Mammogram — right CC. Patient age 57.
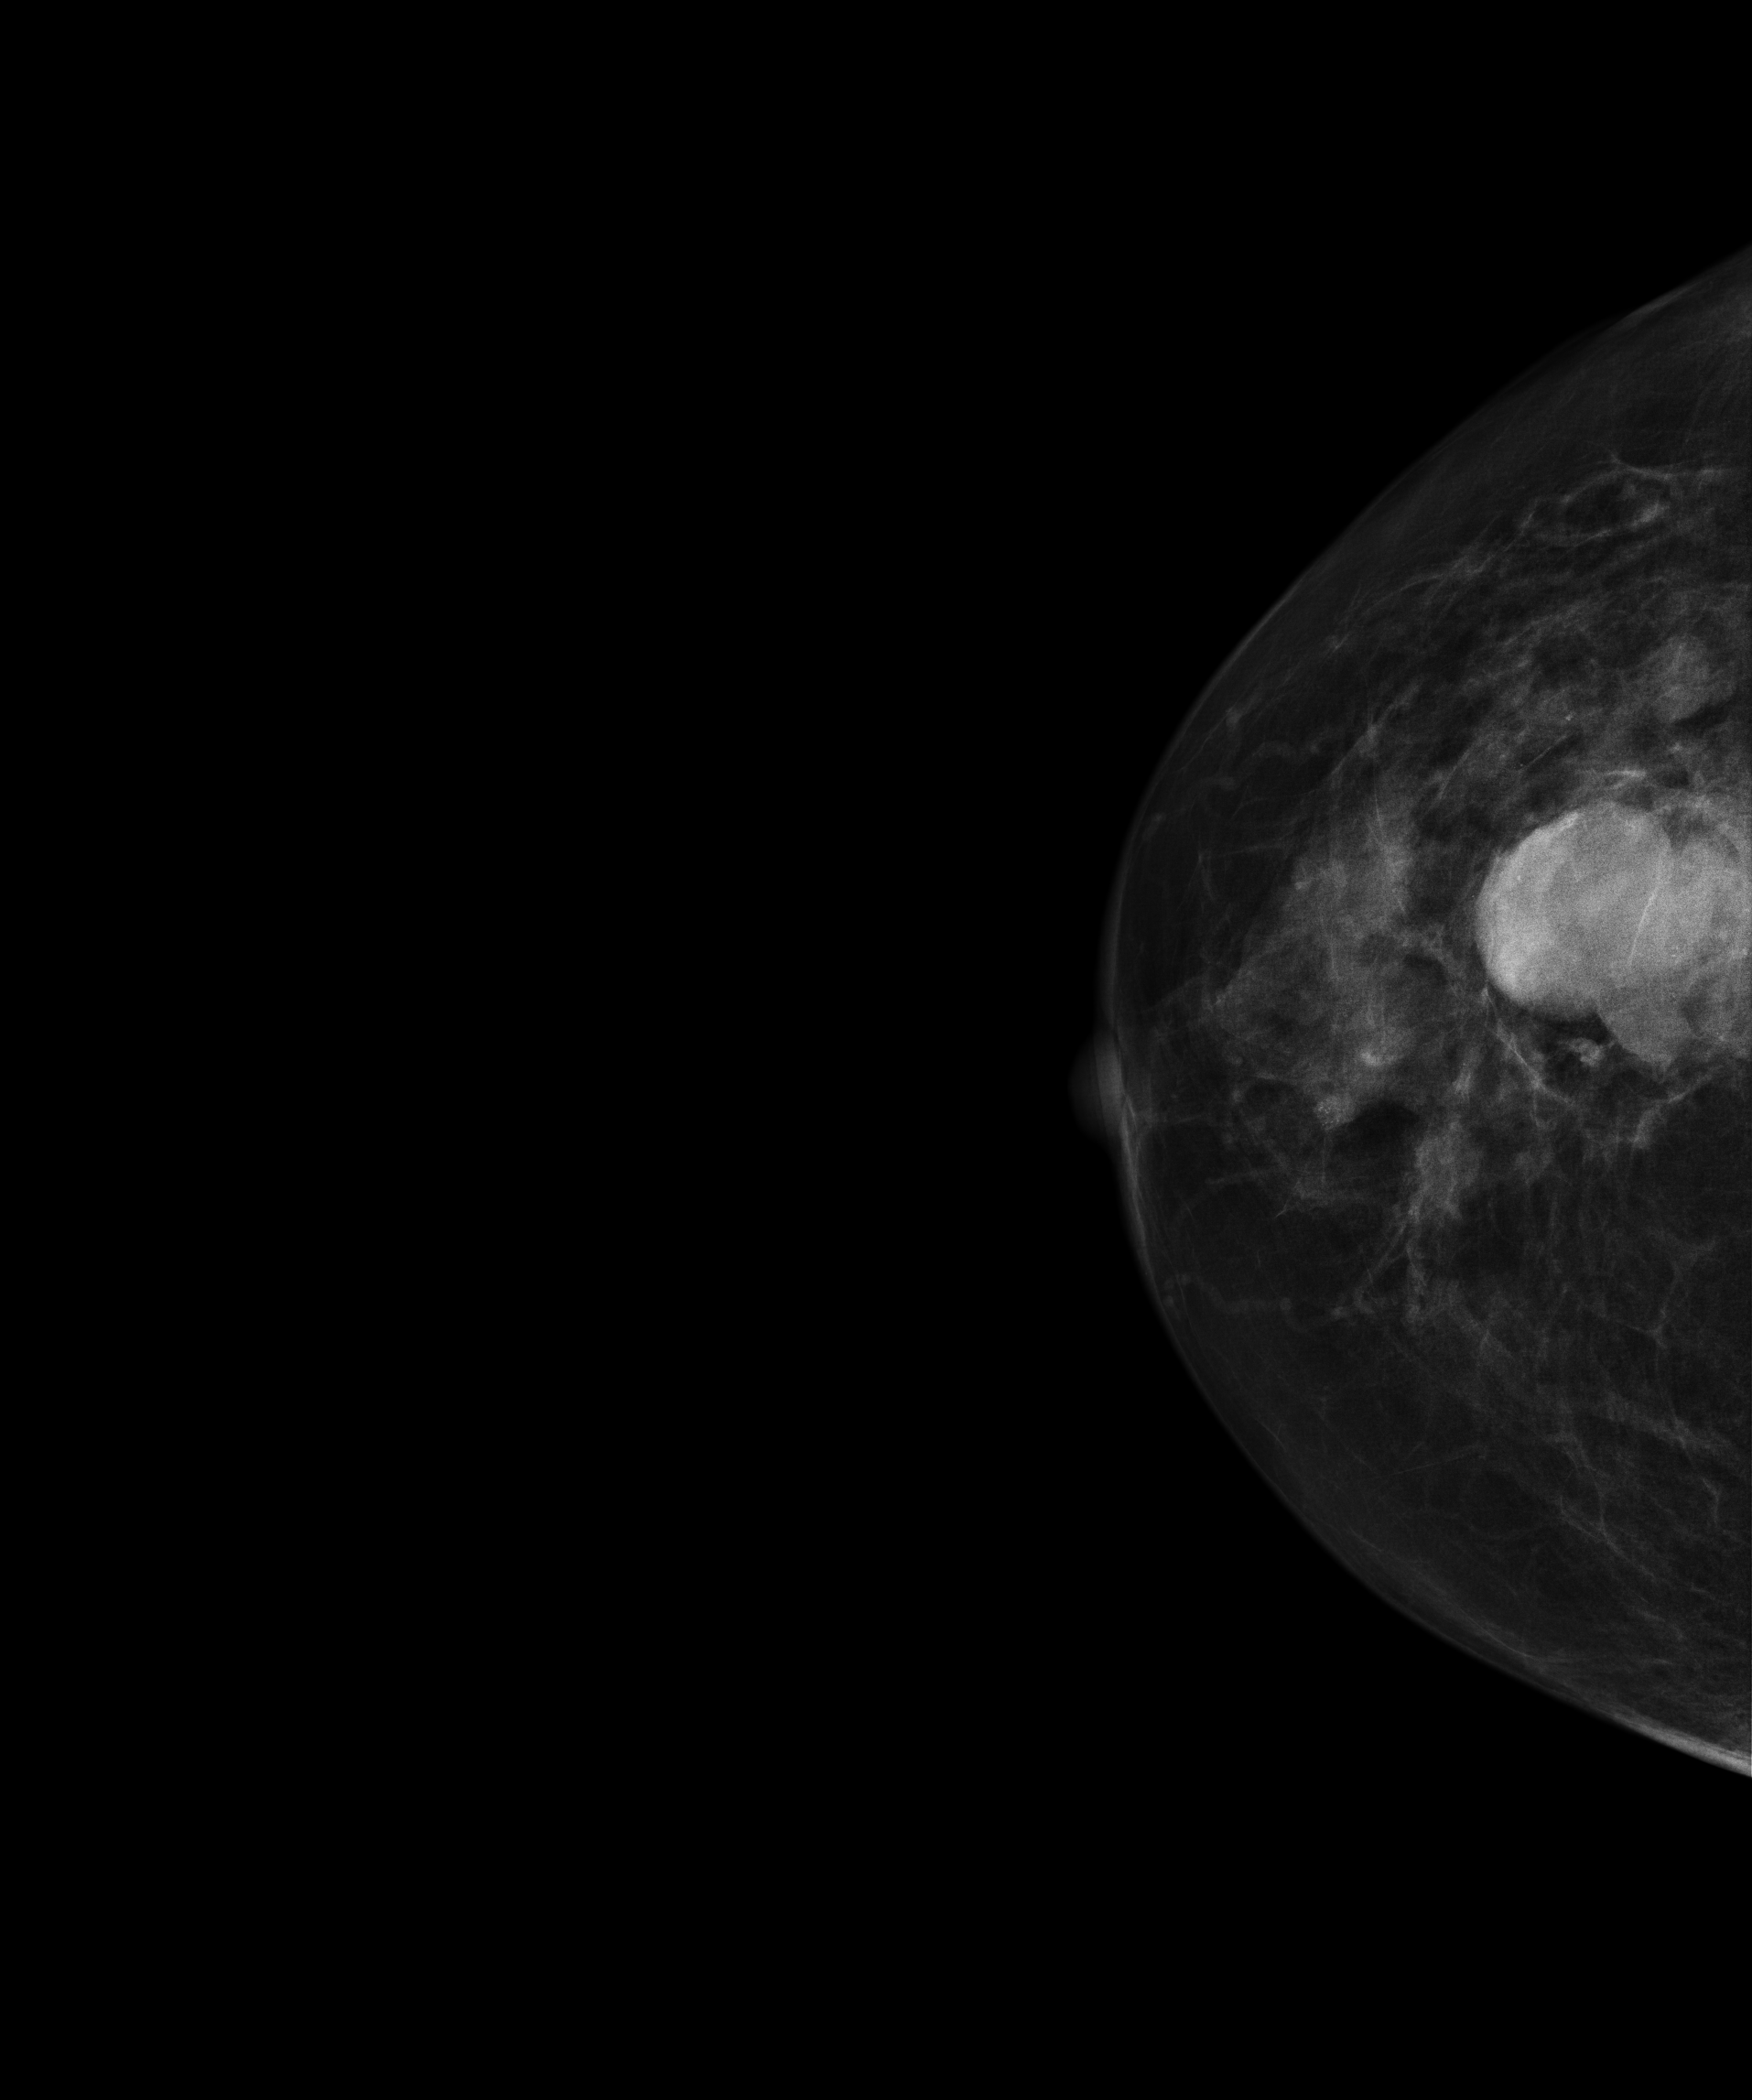
This breast has a mass, pathology-confirmed malignant.